Mammogram — right MLO. 52 y/o patient.
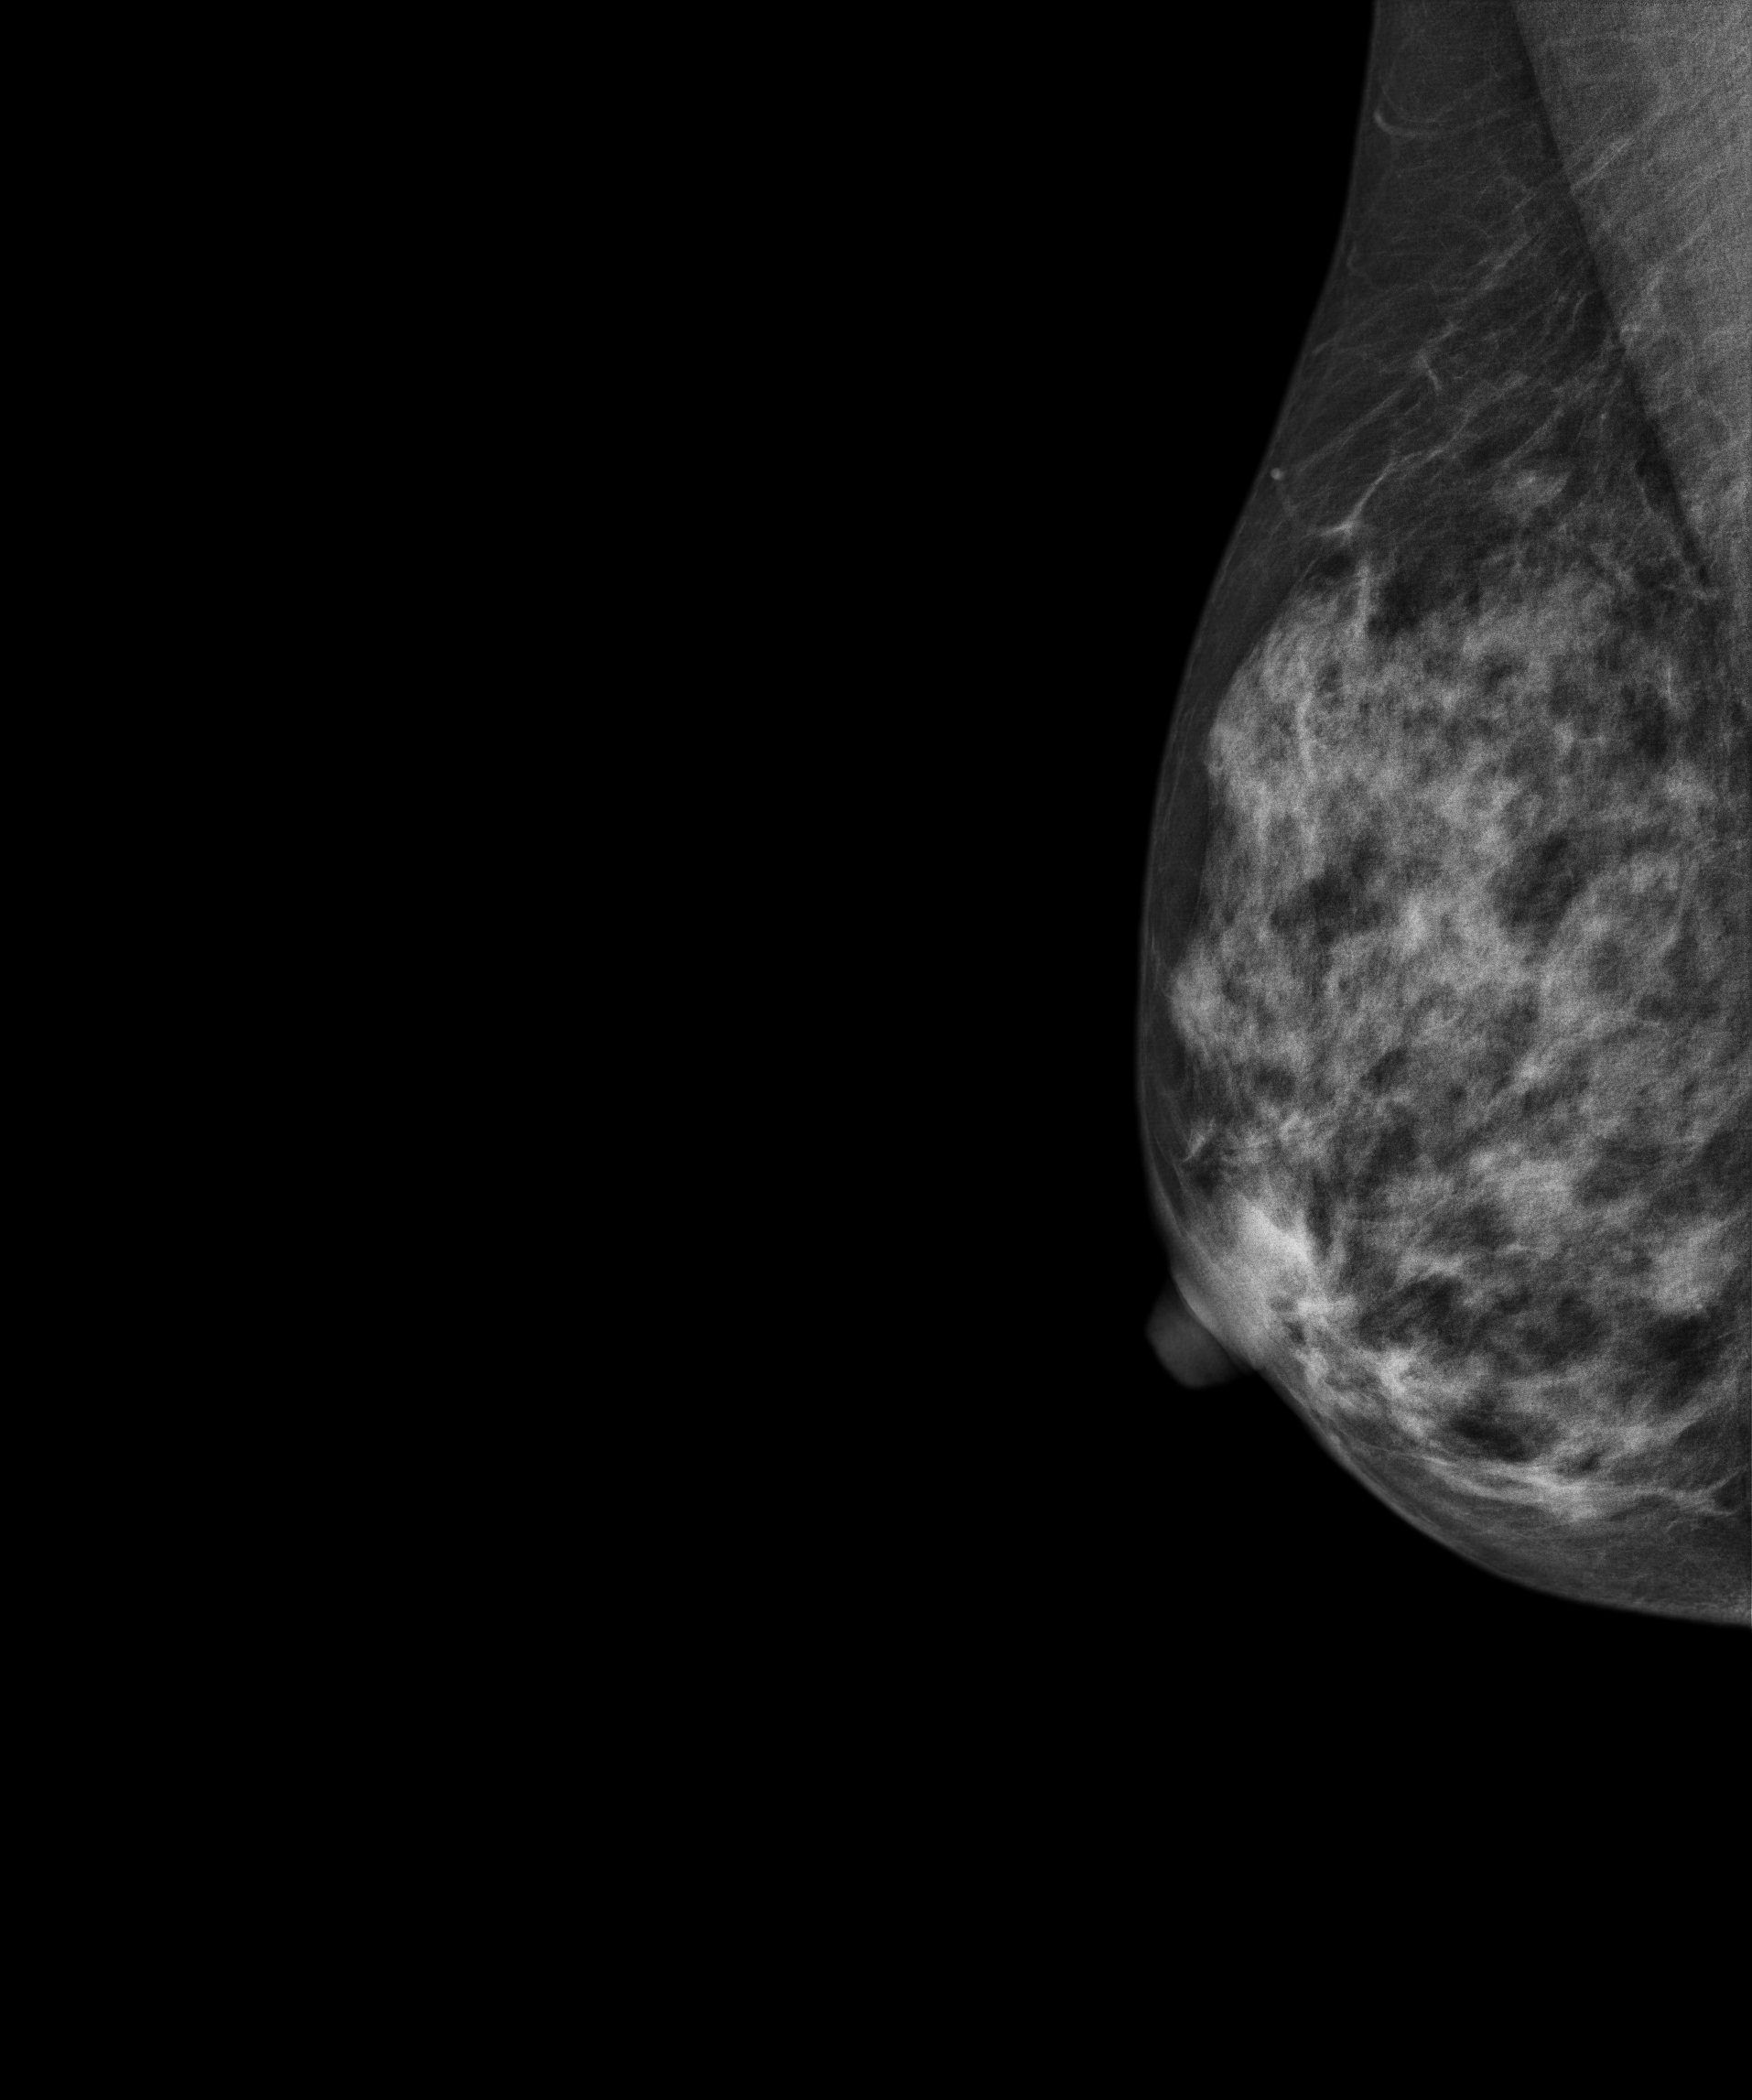
Contralateral breast — no documented abnormality on this side.